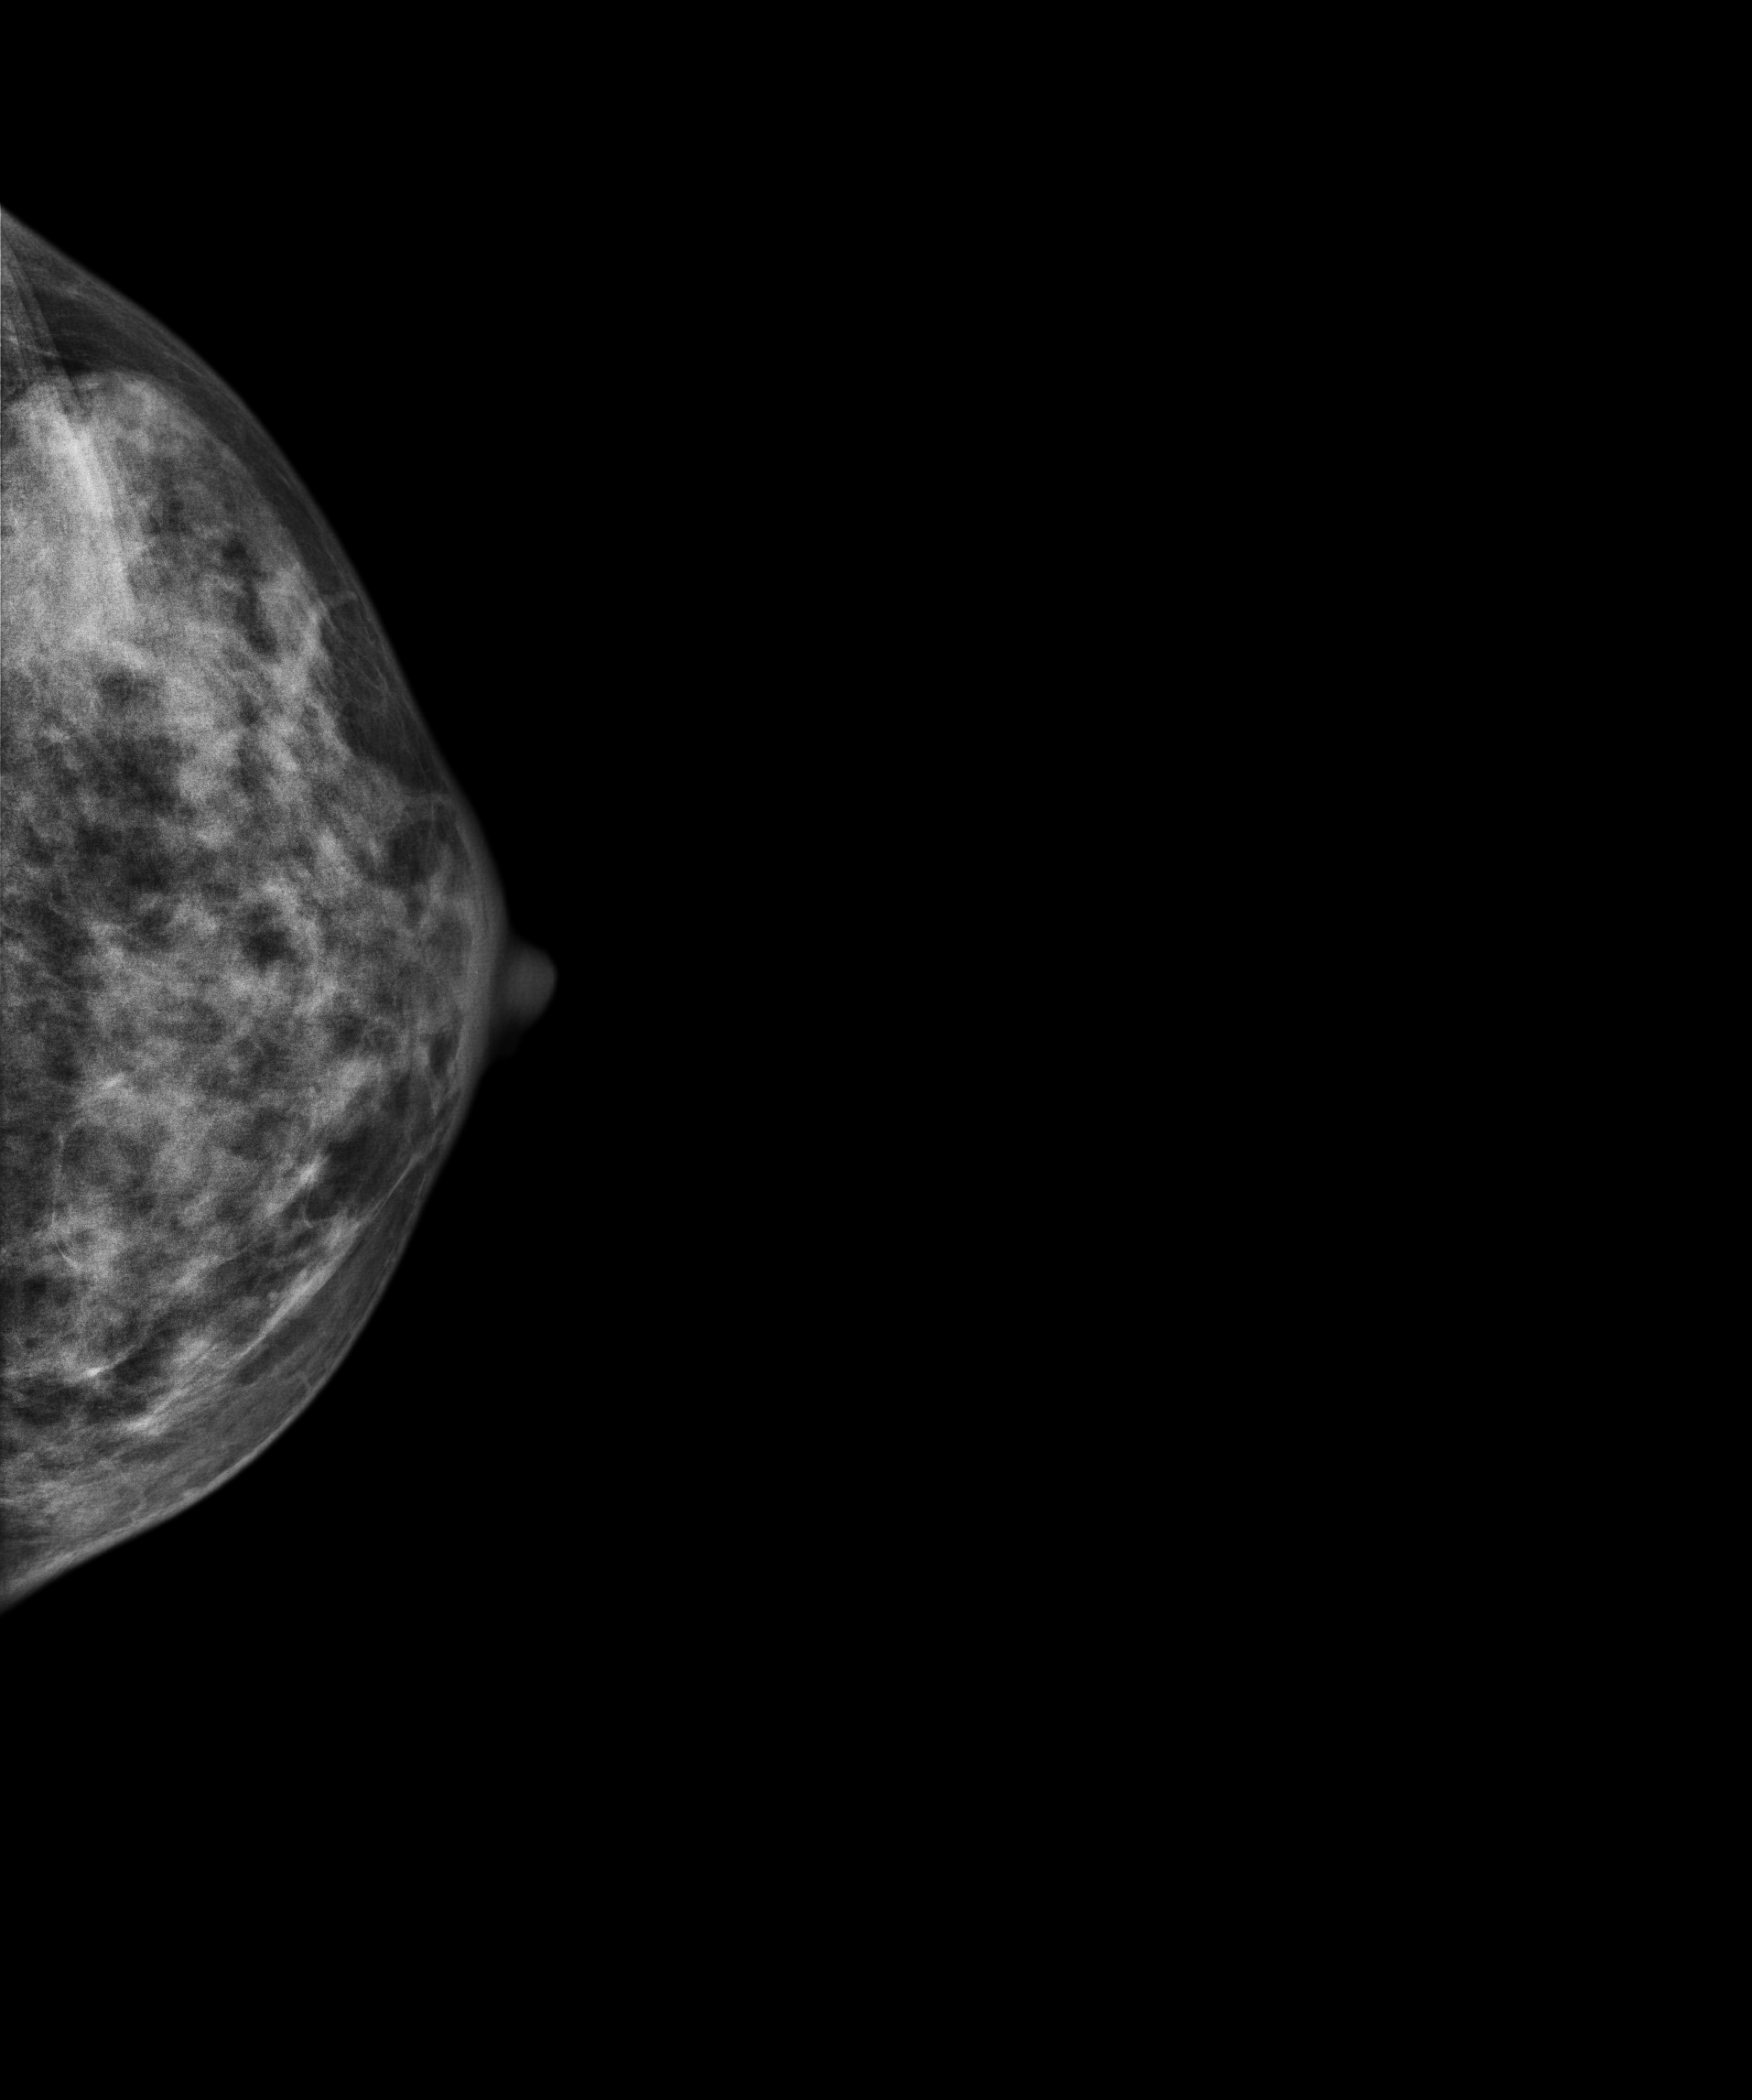
Mammogram — left cranio-caudal. 52 y/o patient.
This breast has a mass, biopsy-confirmed malignant. Molecular subtype: luminal B.